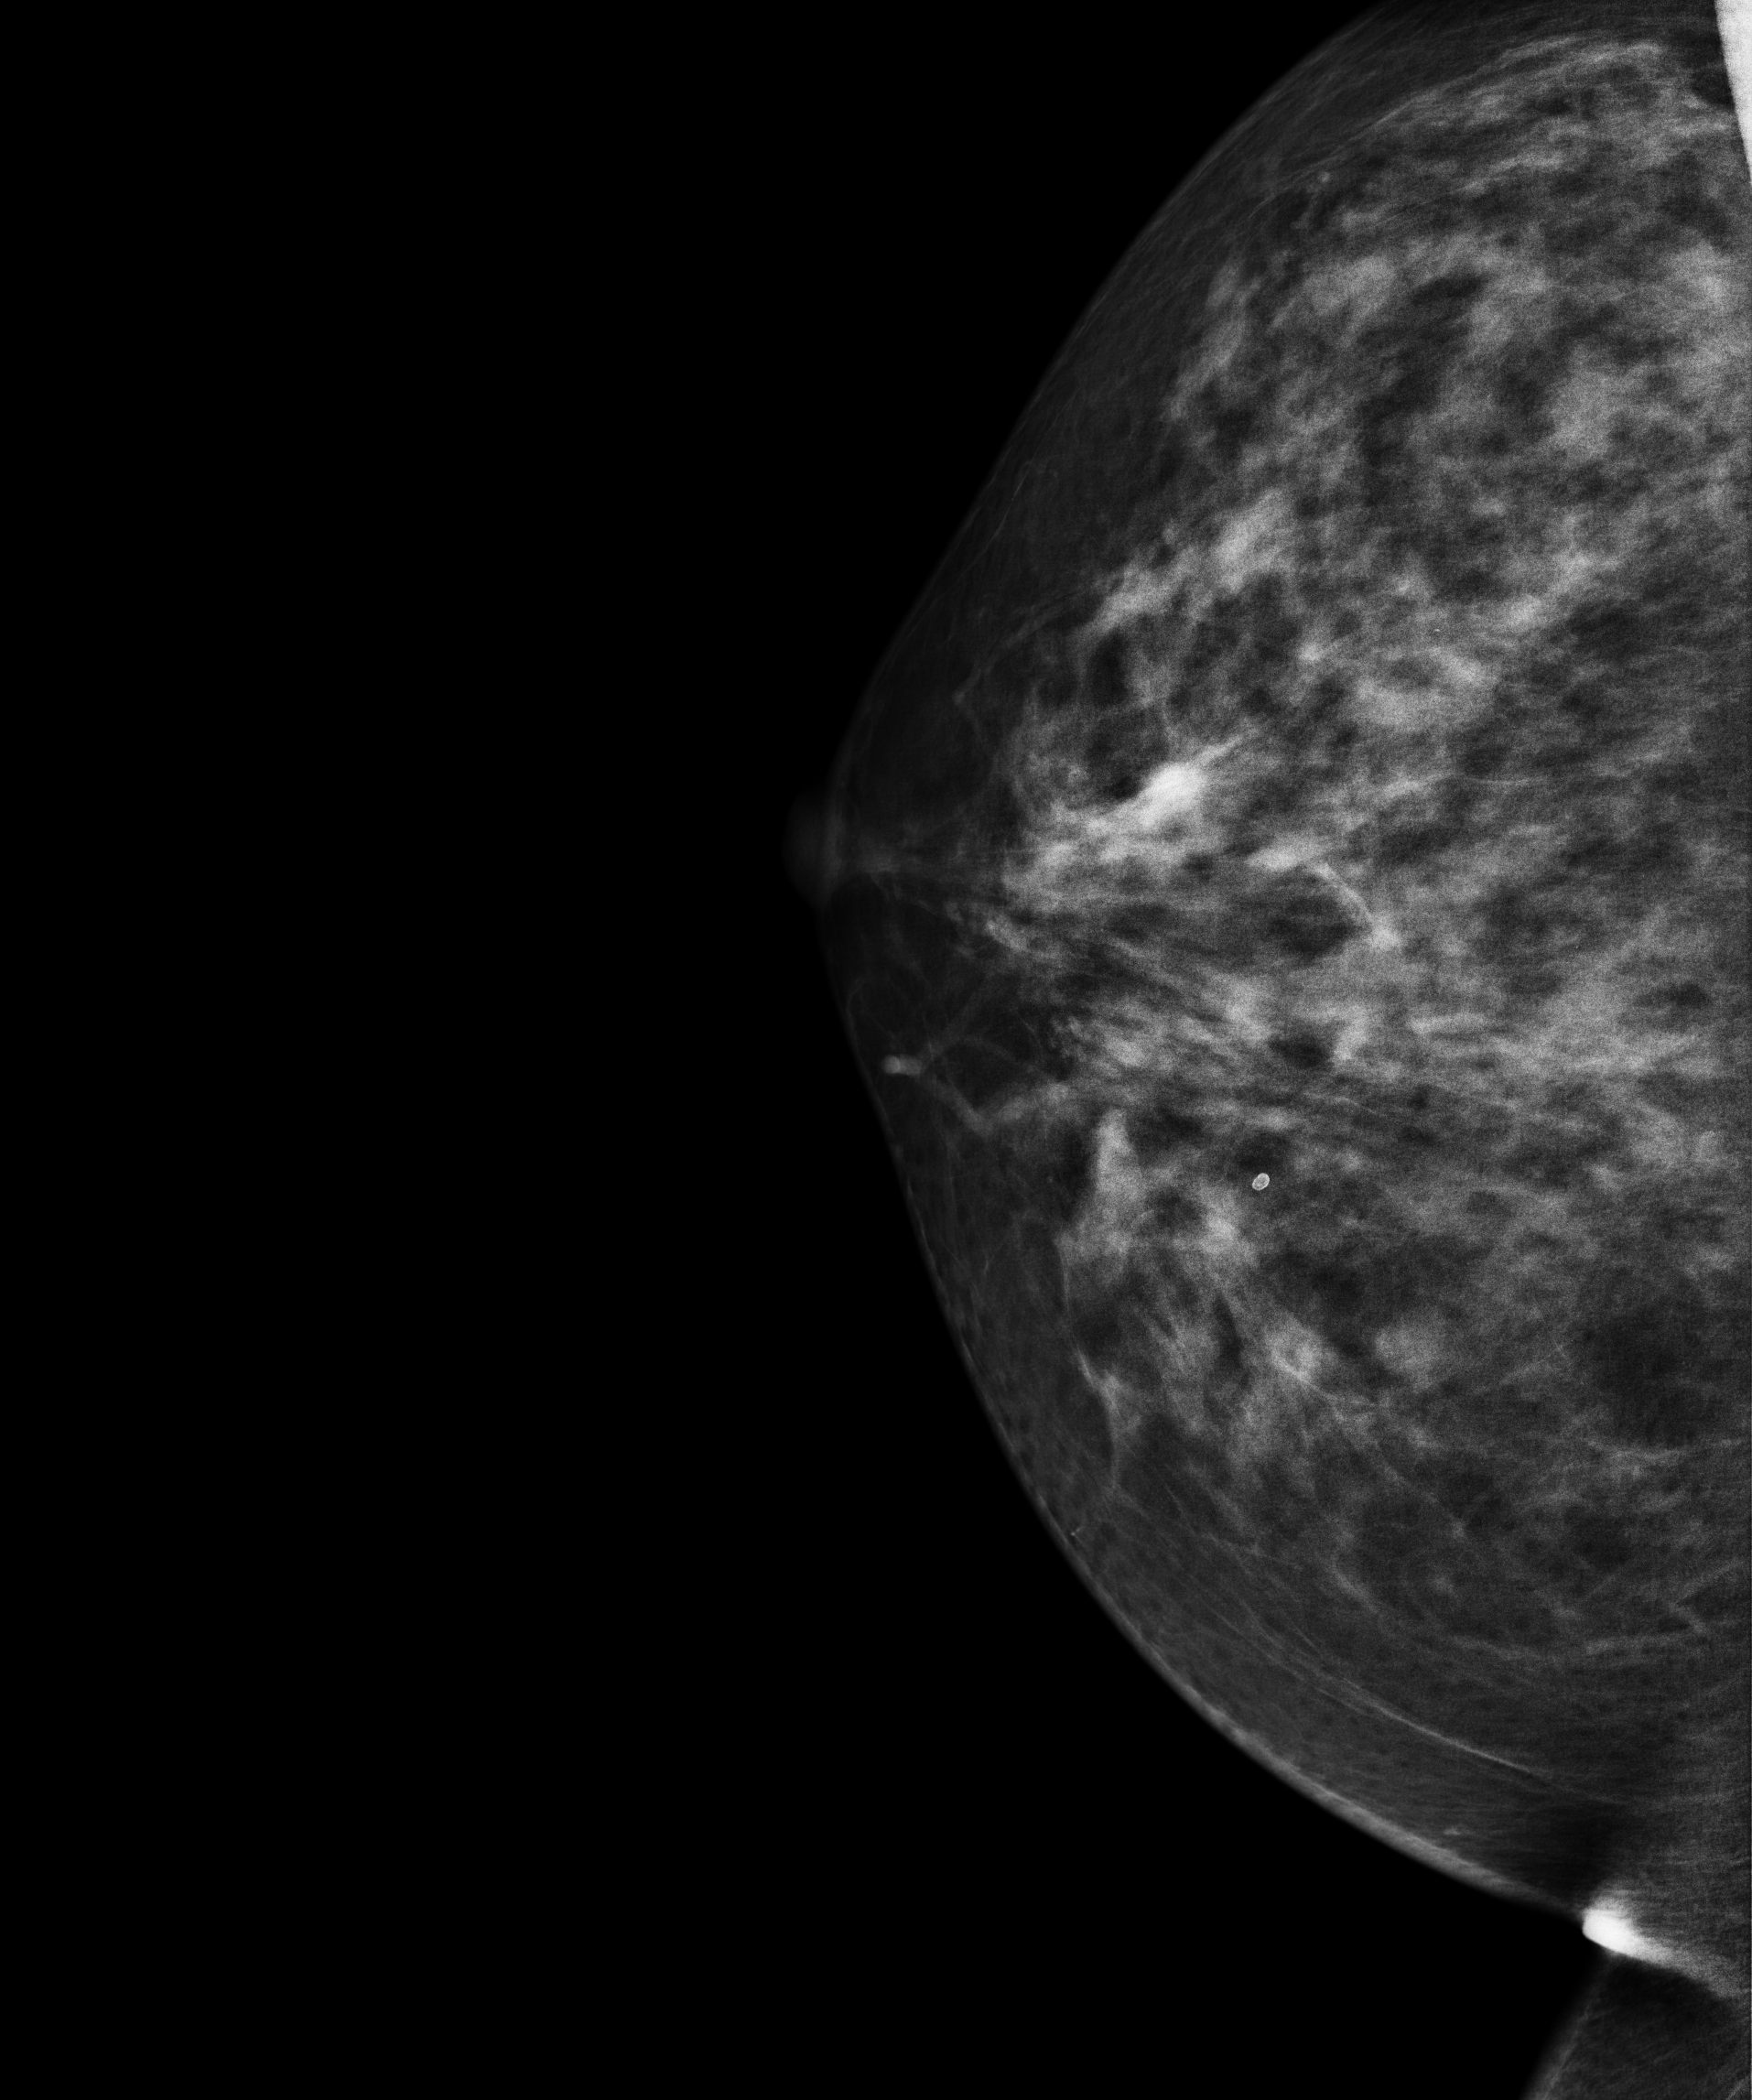
Mammogram, right breast, CC view. 46-year-old patient.
Contralateral breast — no documented abnormality on this side.